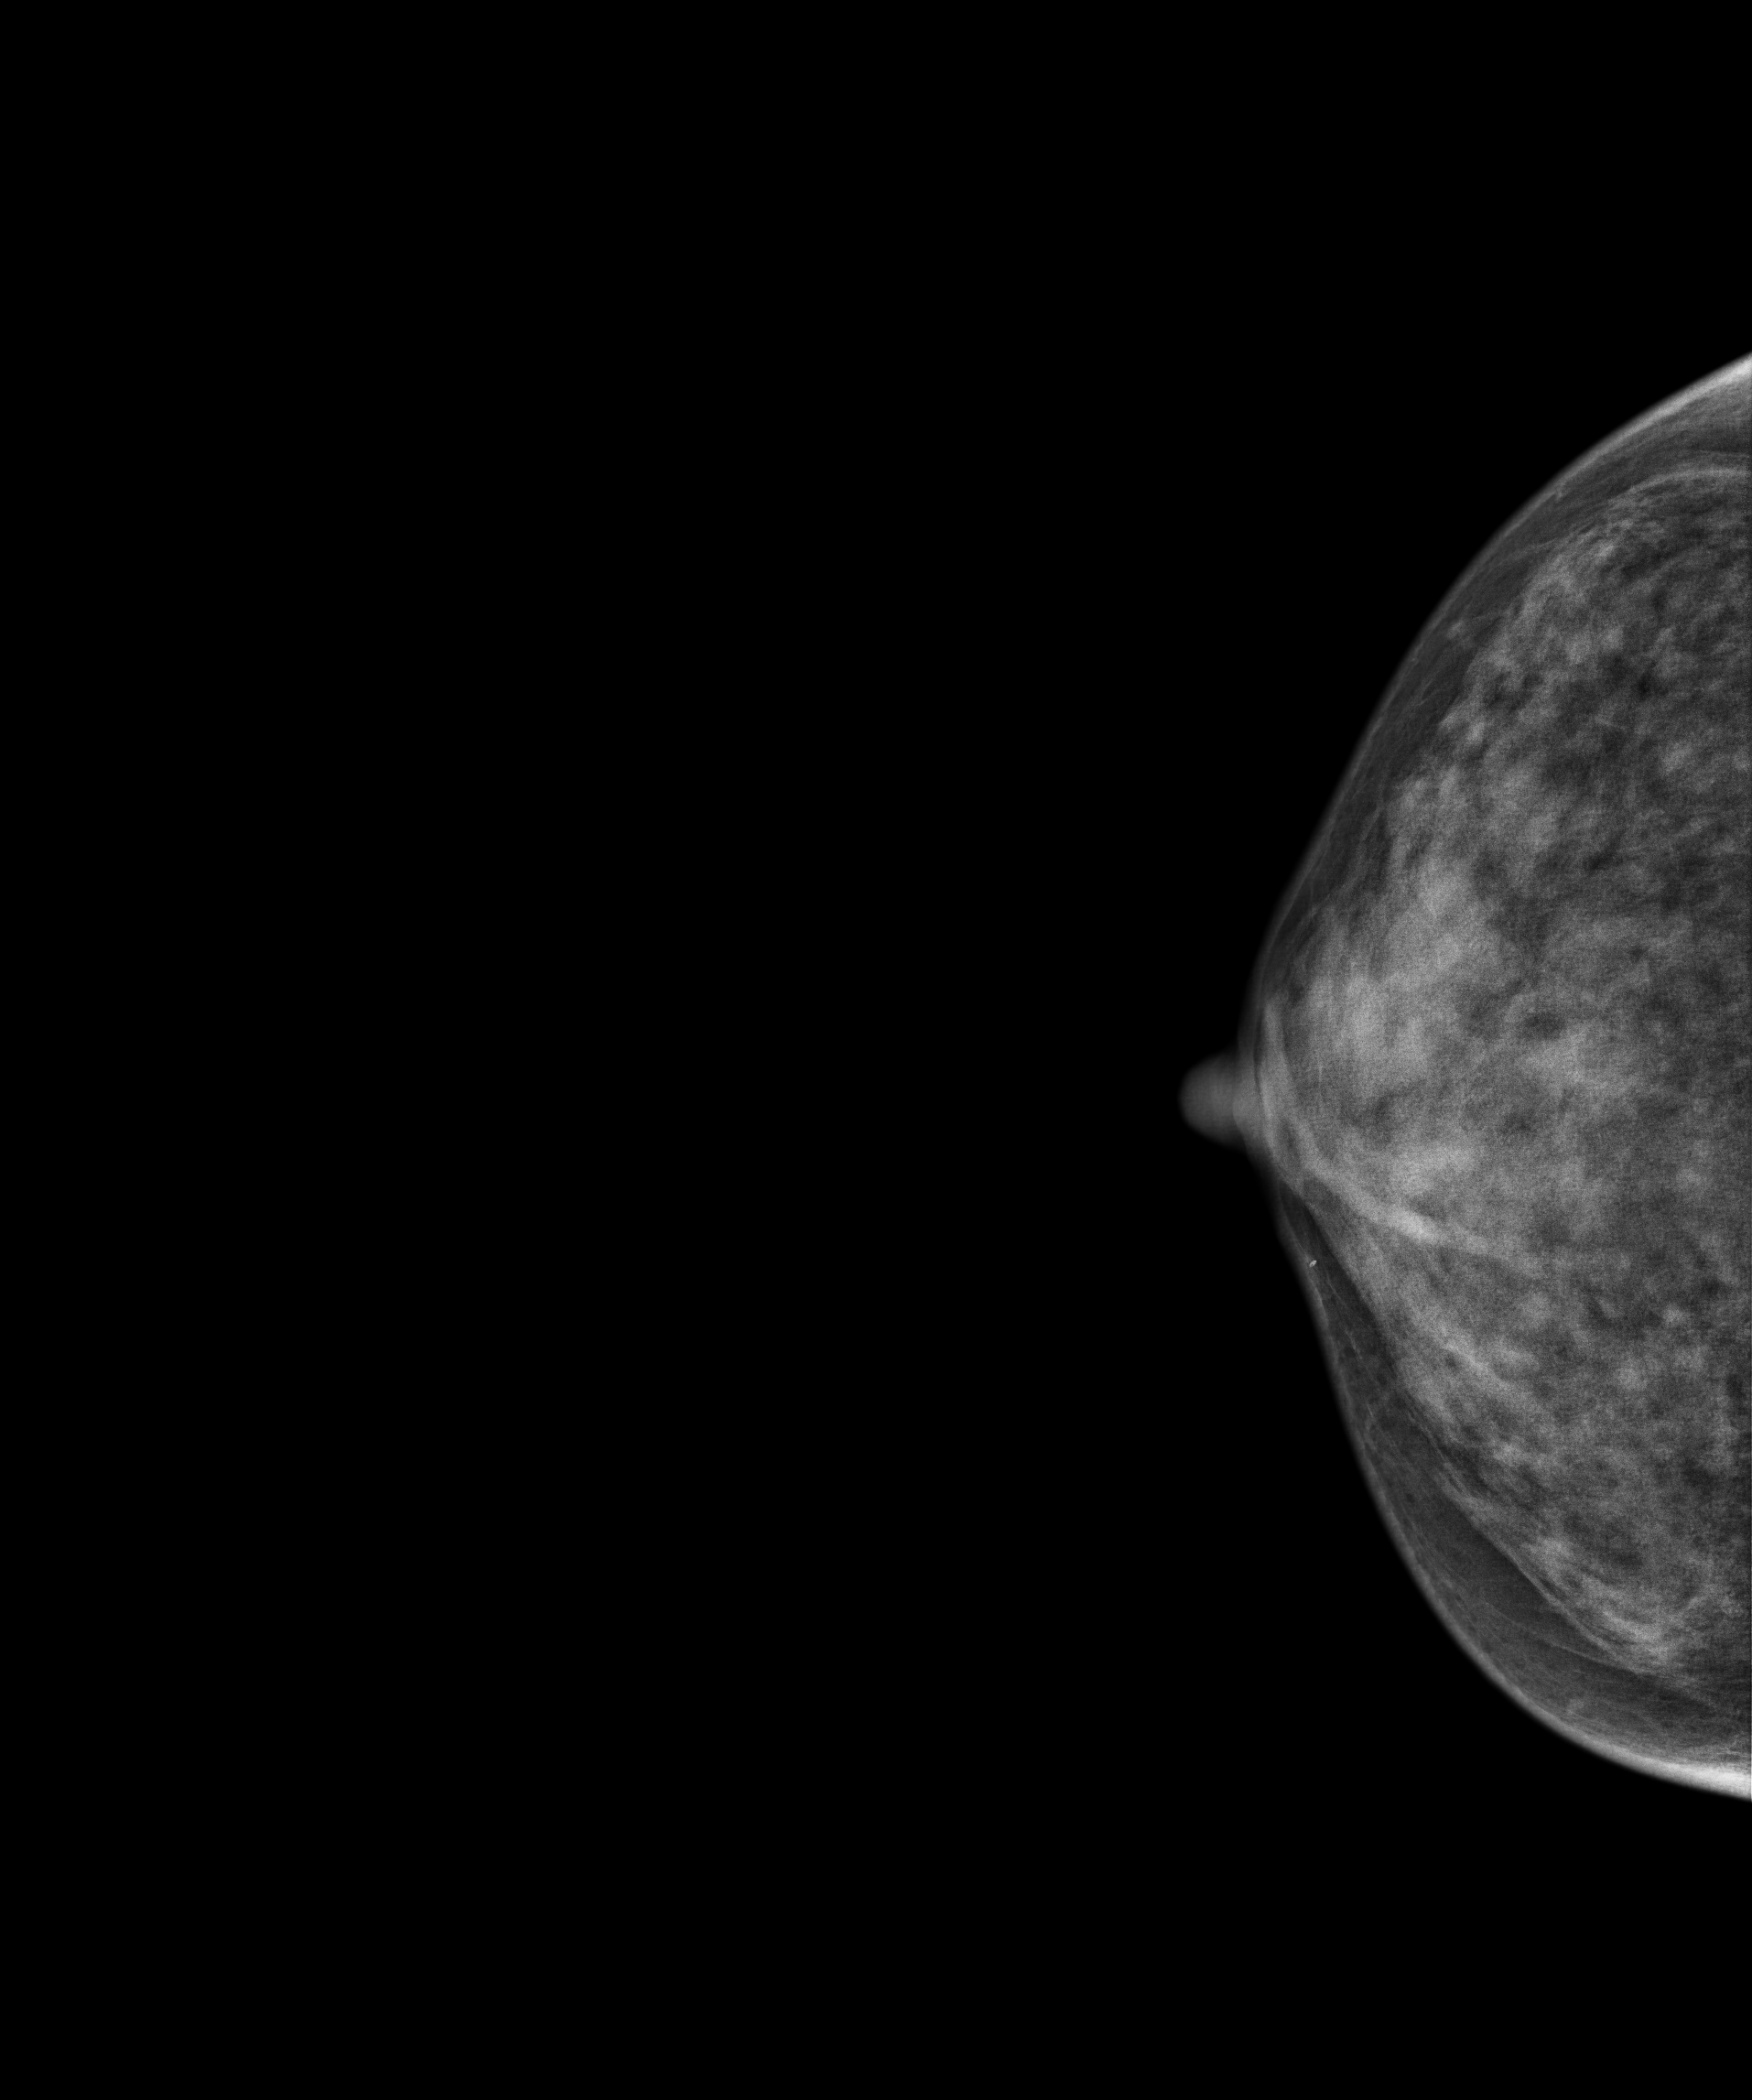
Mammogram, right breast, medio-lateral oblique view. 41 y/o patient.
Contralateral breast — no documented abnormality on this side.